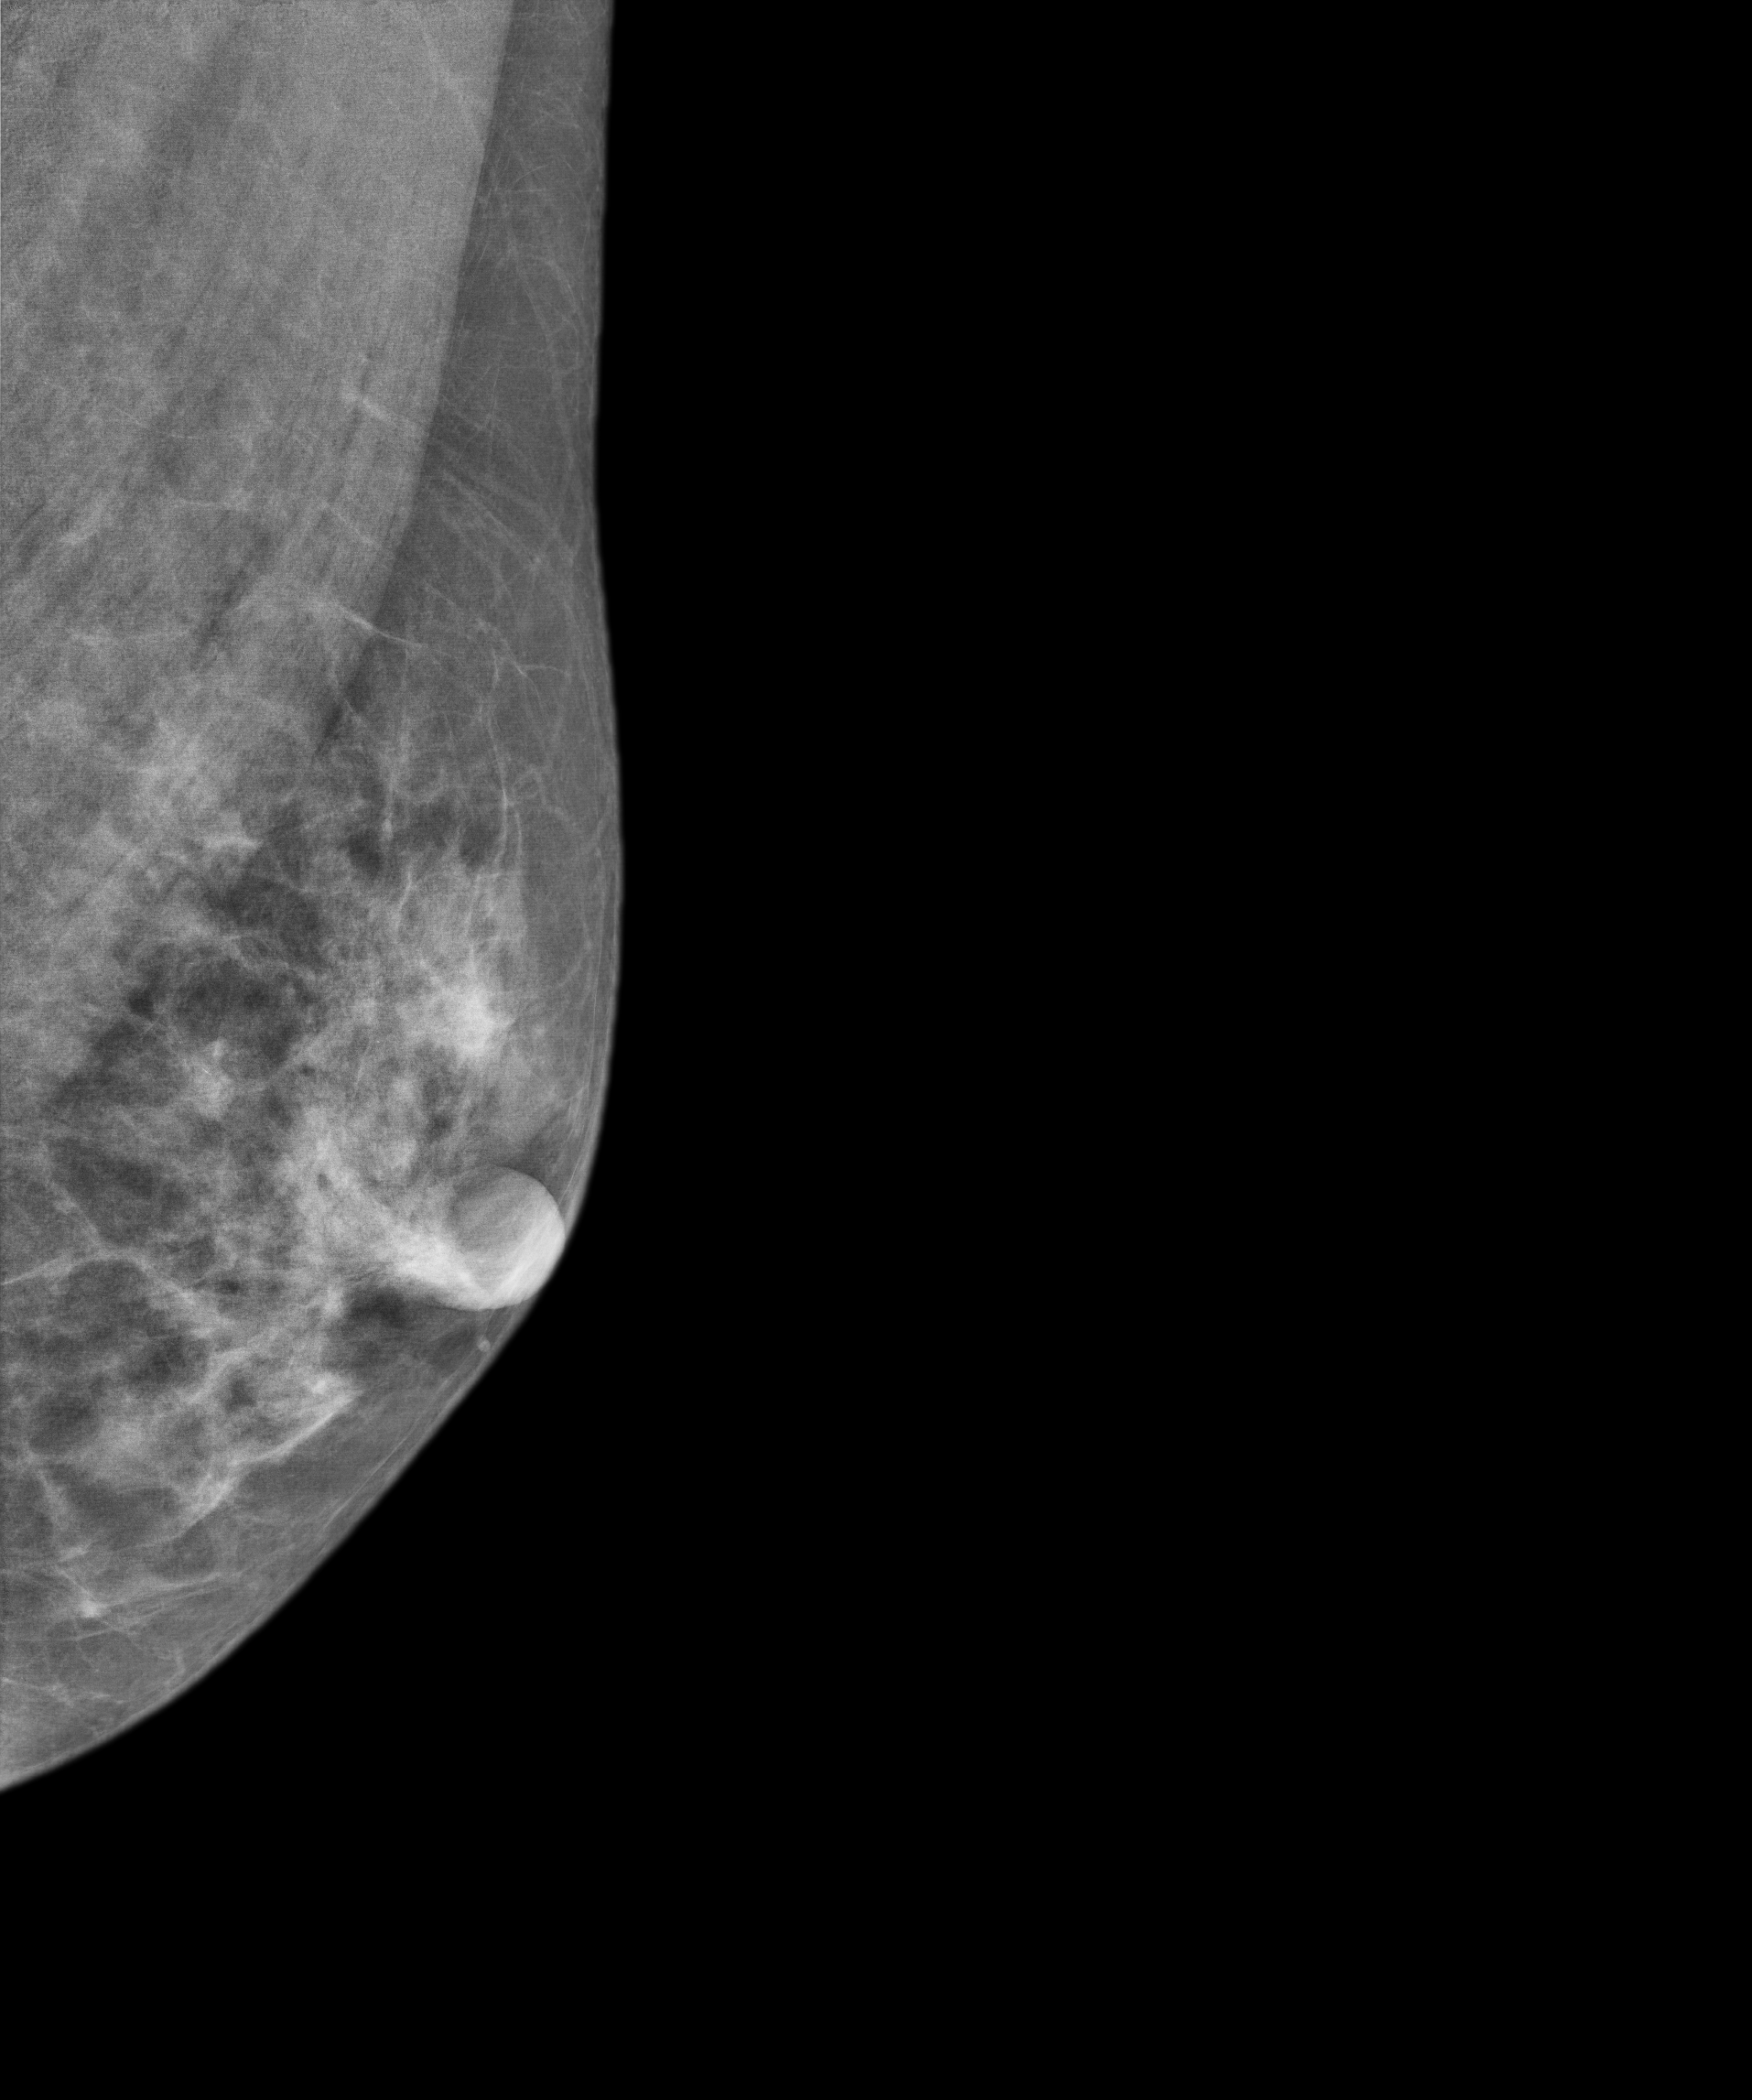
Digital mammography. Left breast, MLO projection. 45 y/o patient.
Contralateral breast — no documented abnormality on this side.